MLO mammogram of the left breast. 67 y/o patient.
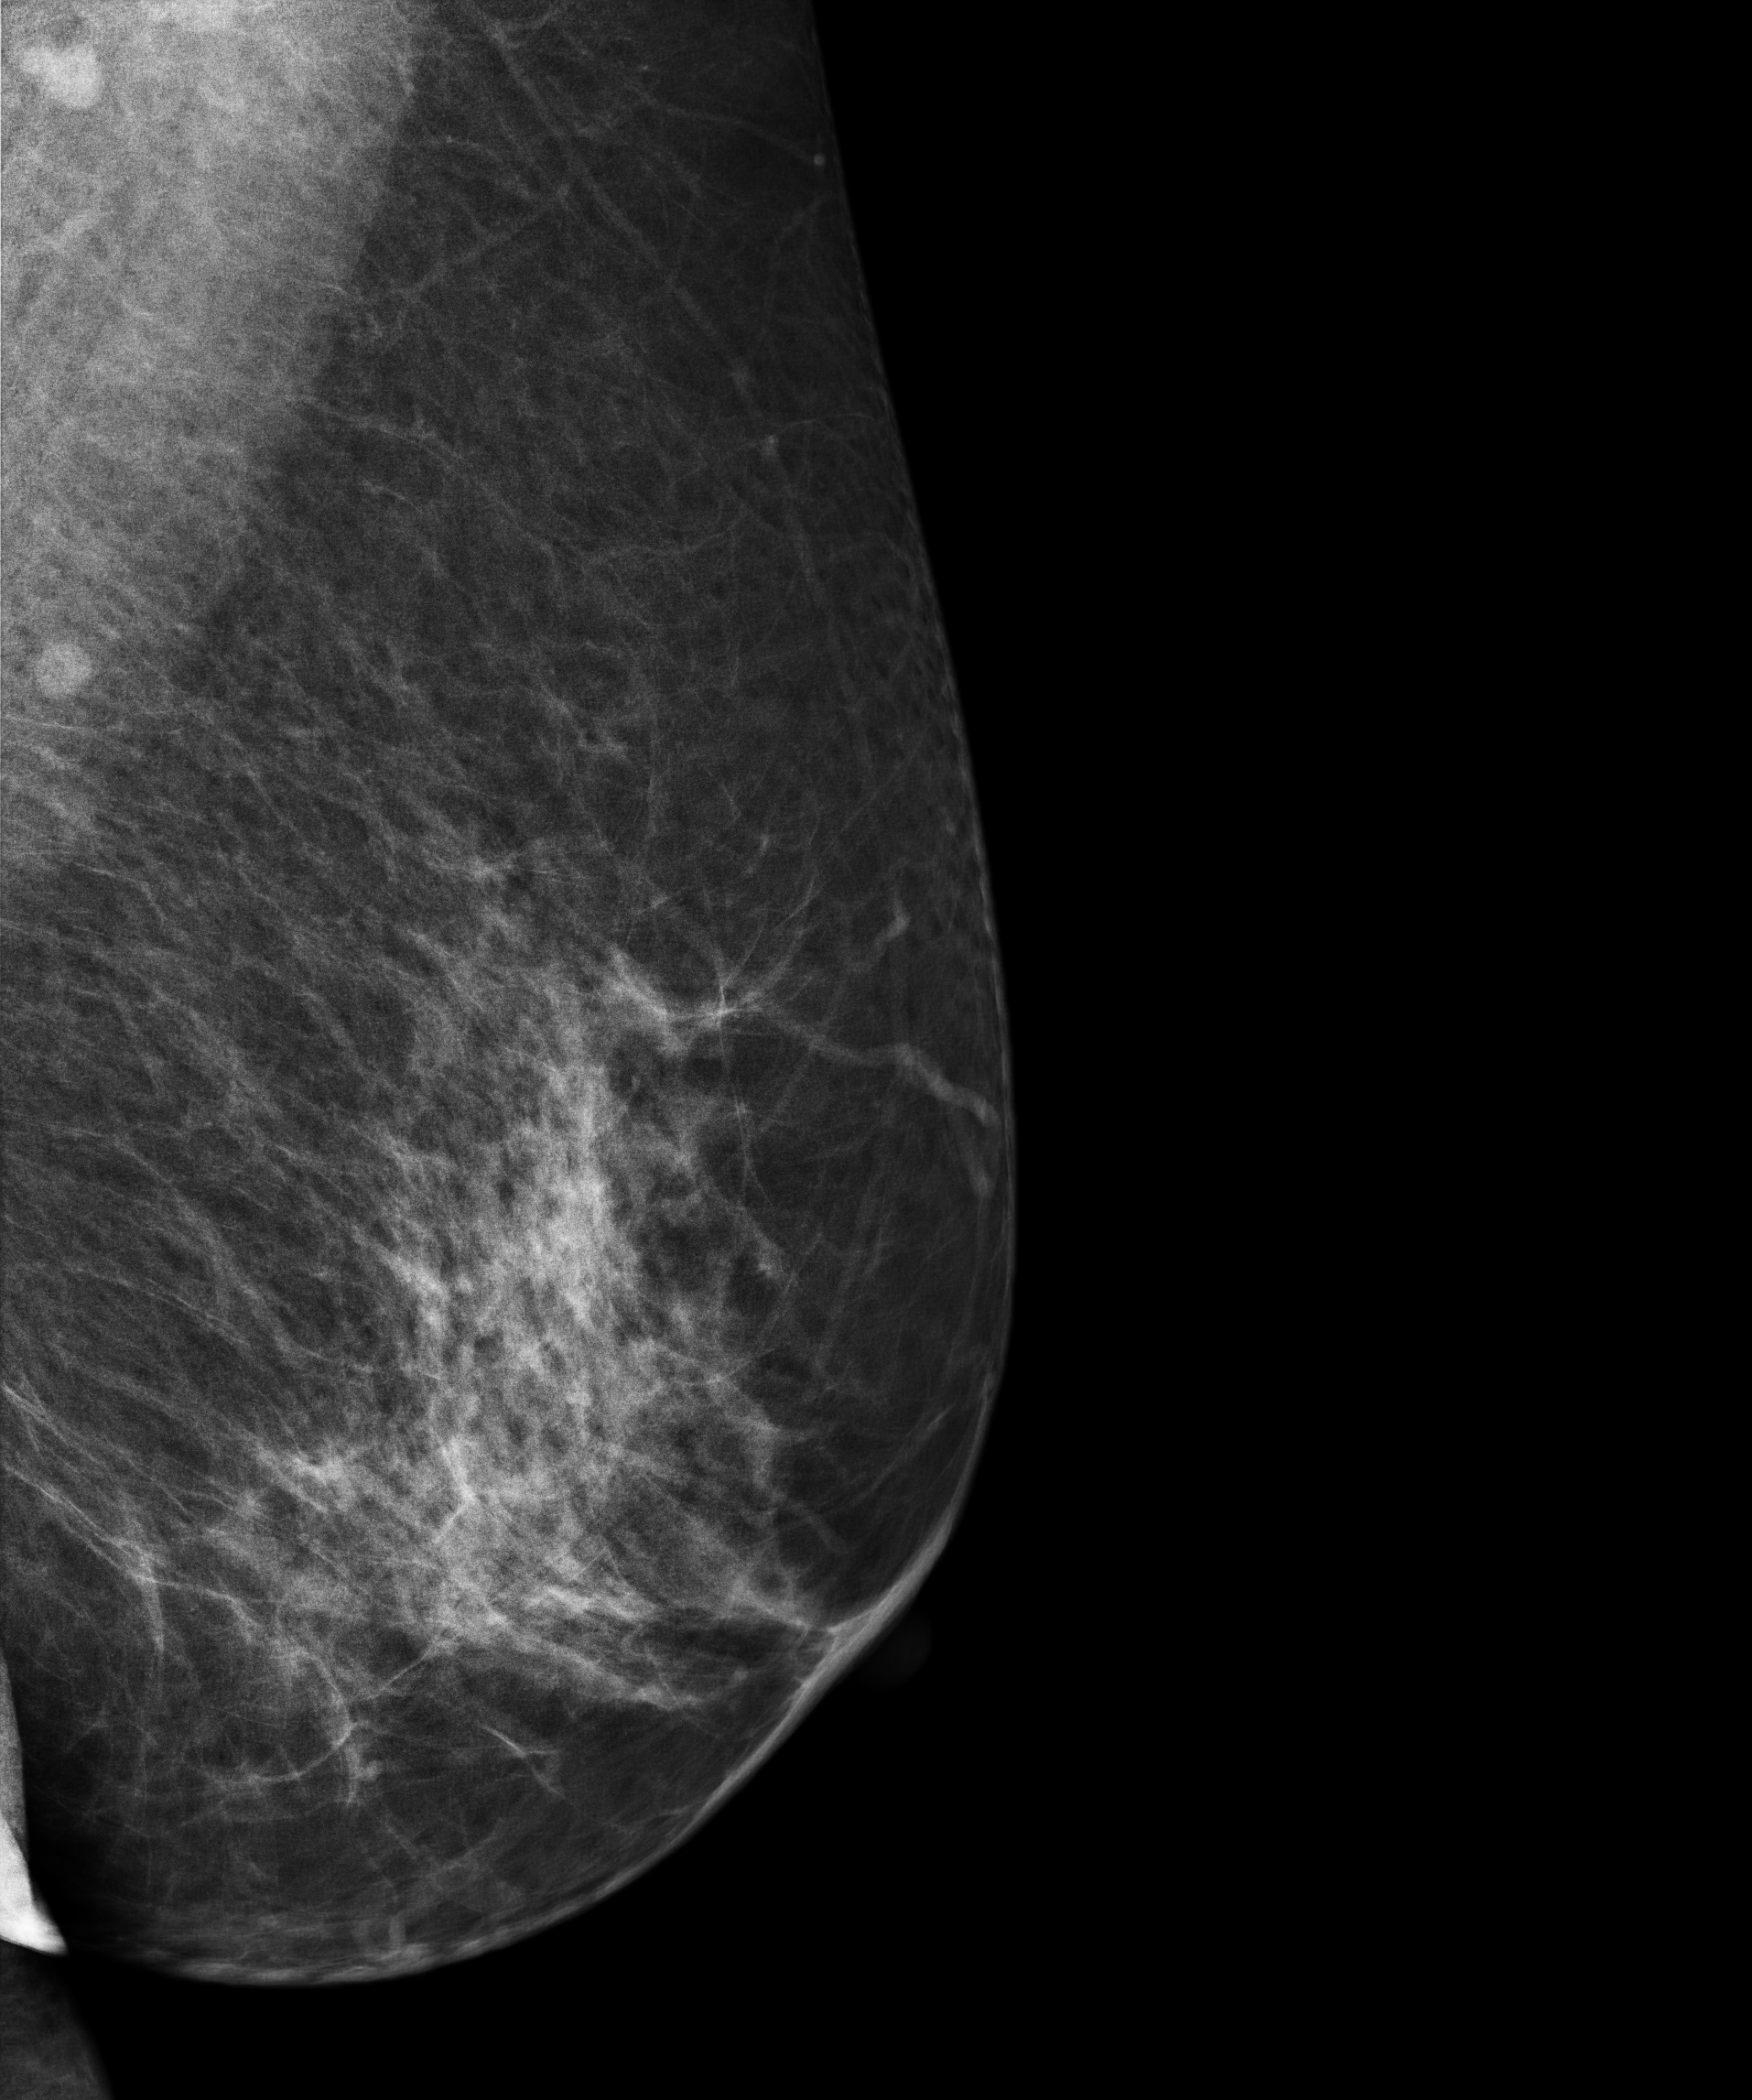
Contralateral breast — no documented abnormality on this side.